MLO mammogram of the right breast. Patient age 25.
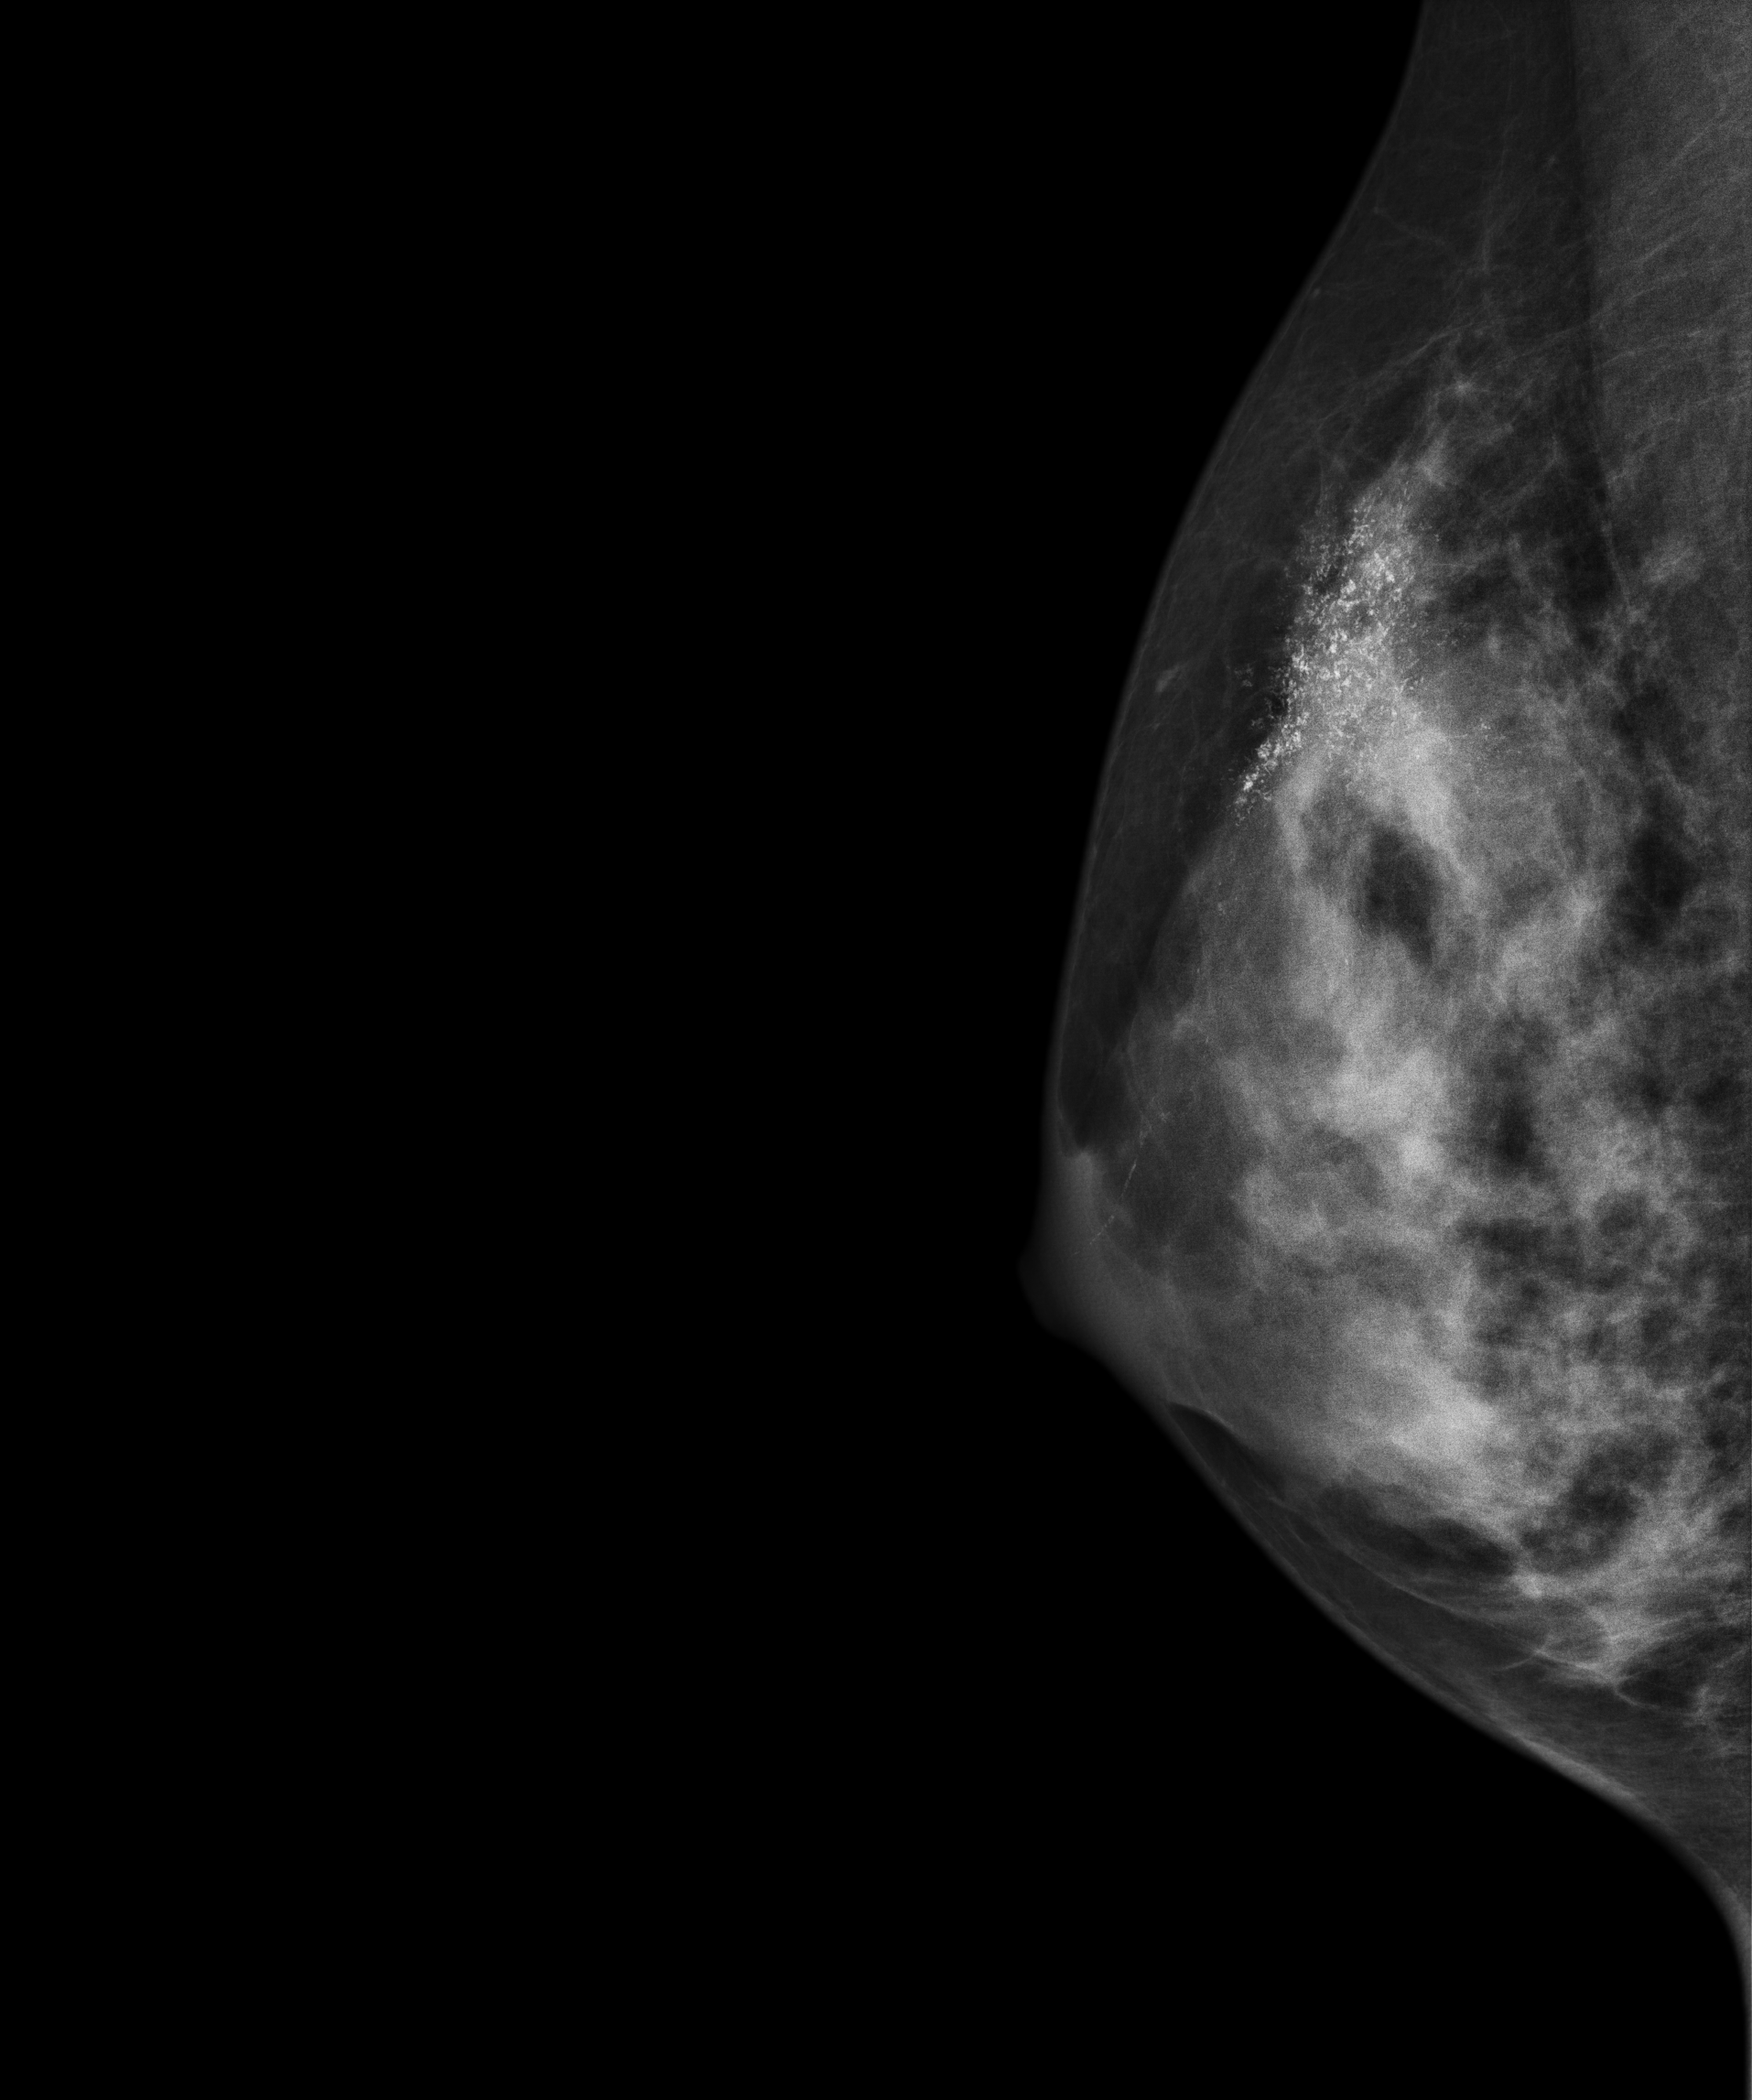
This breast has calcifications, histologically confirmed malignant. Molecular subtype: luminal A.